Mammogram, right breast, CC view. 49 y/o patient.
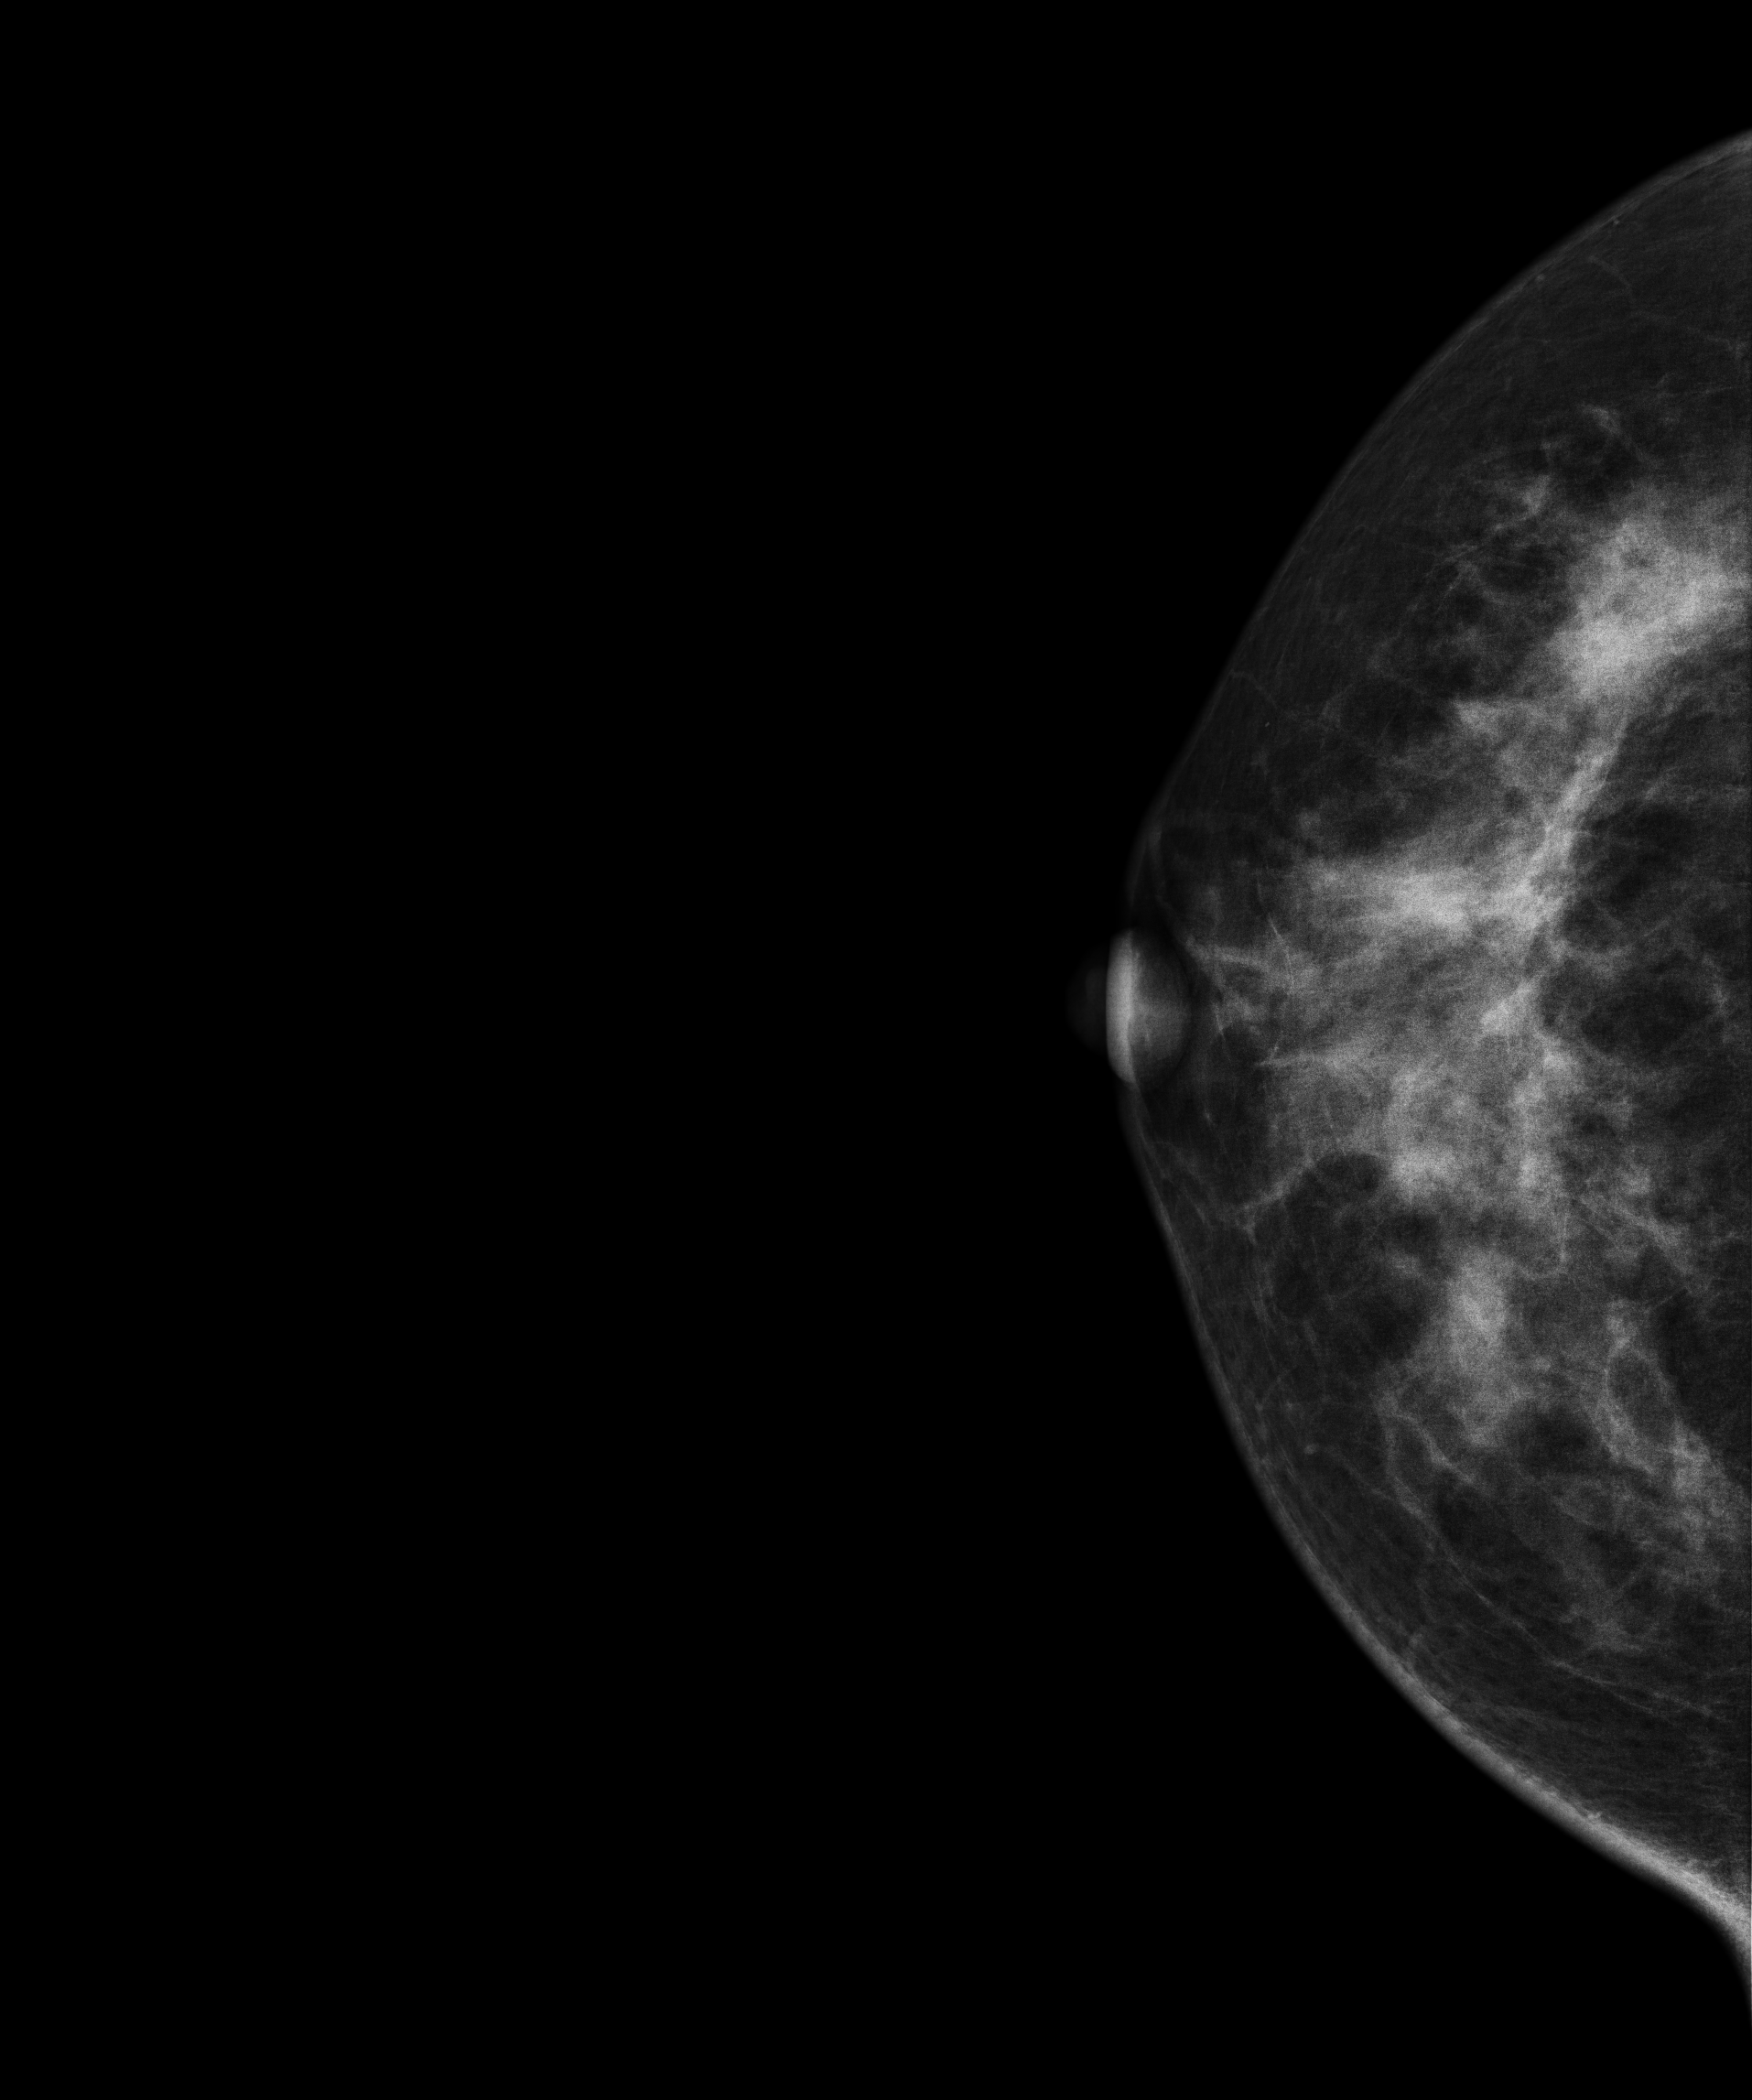
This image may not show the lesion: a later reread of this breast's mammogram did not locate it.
This breast has a mass, biopsy-confirmed benign.